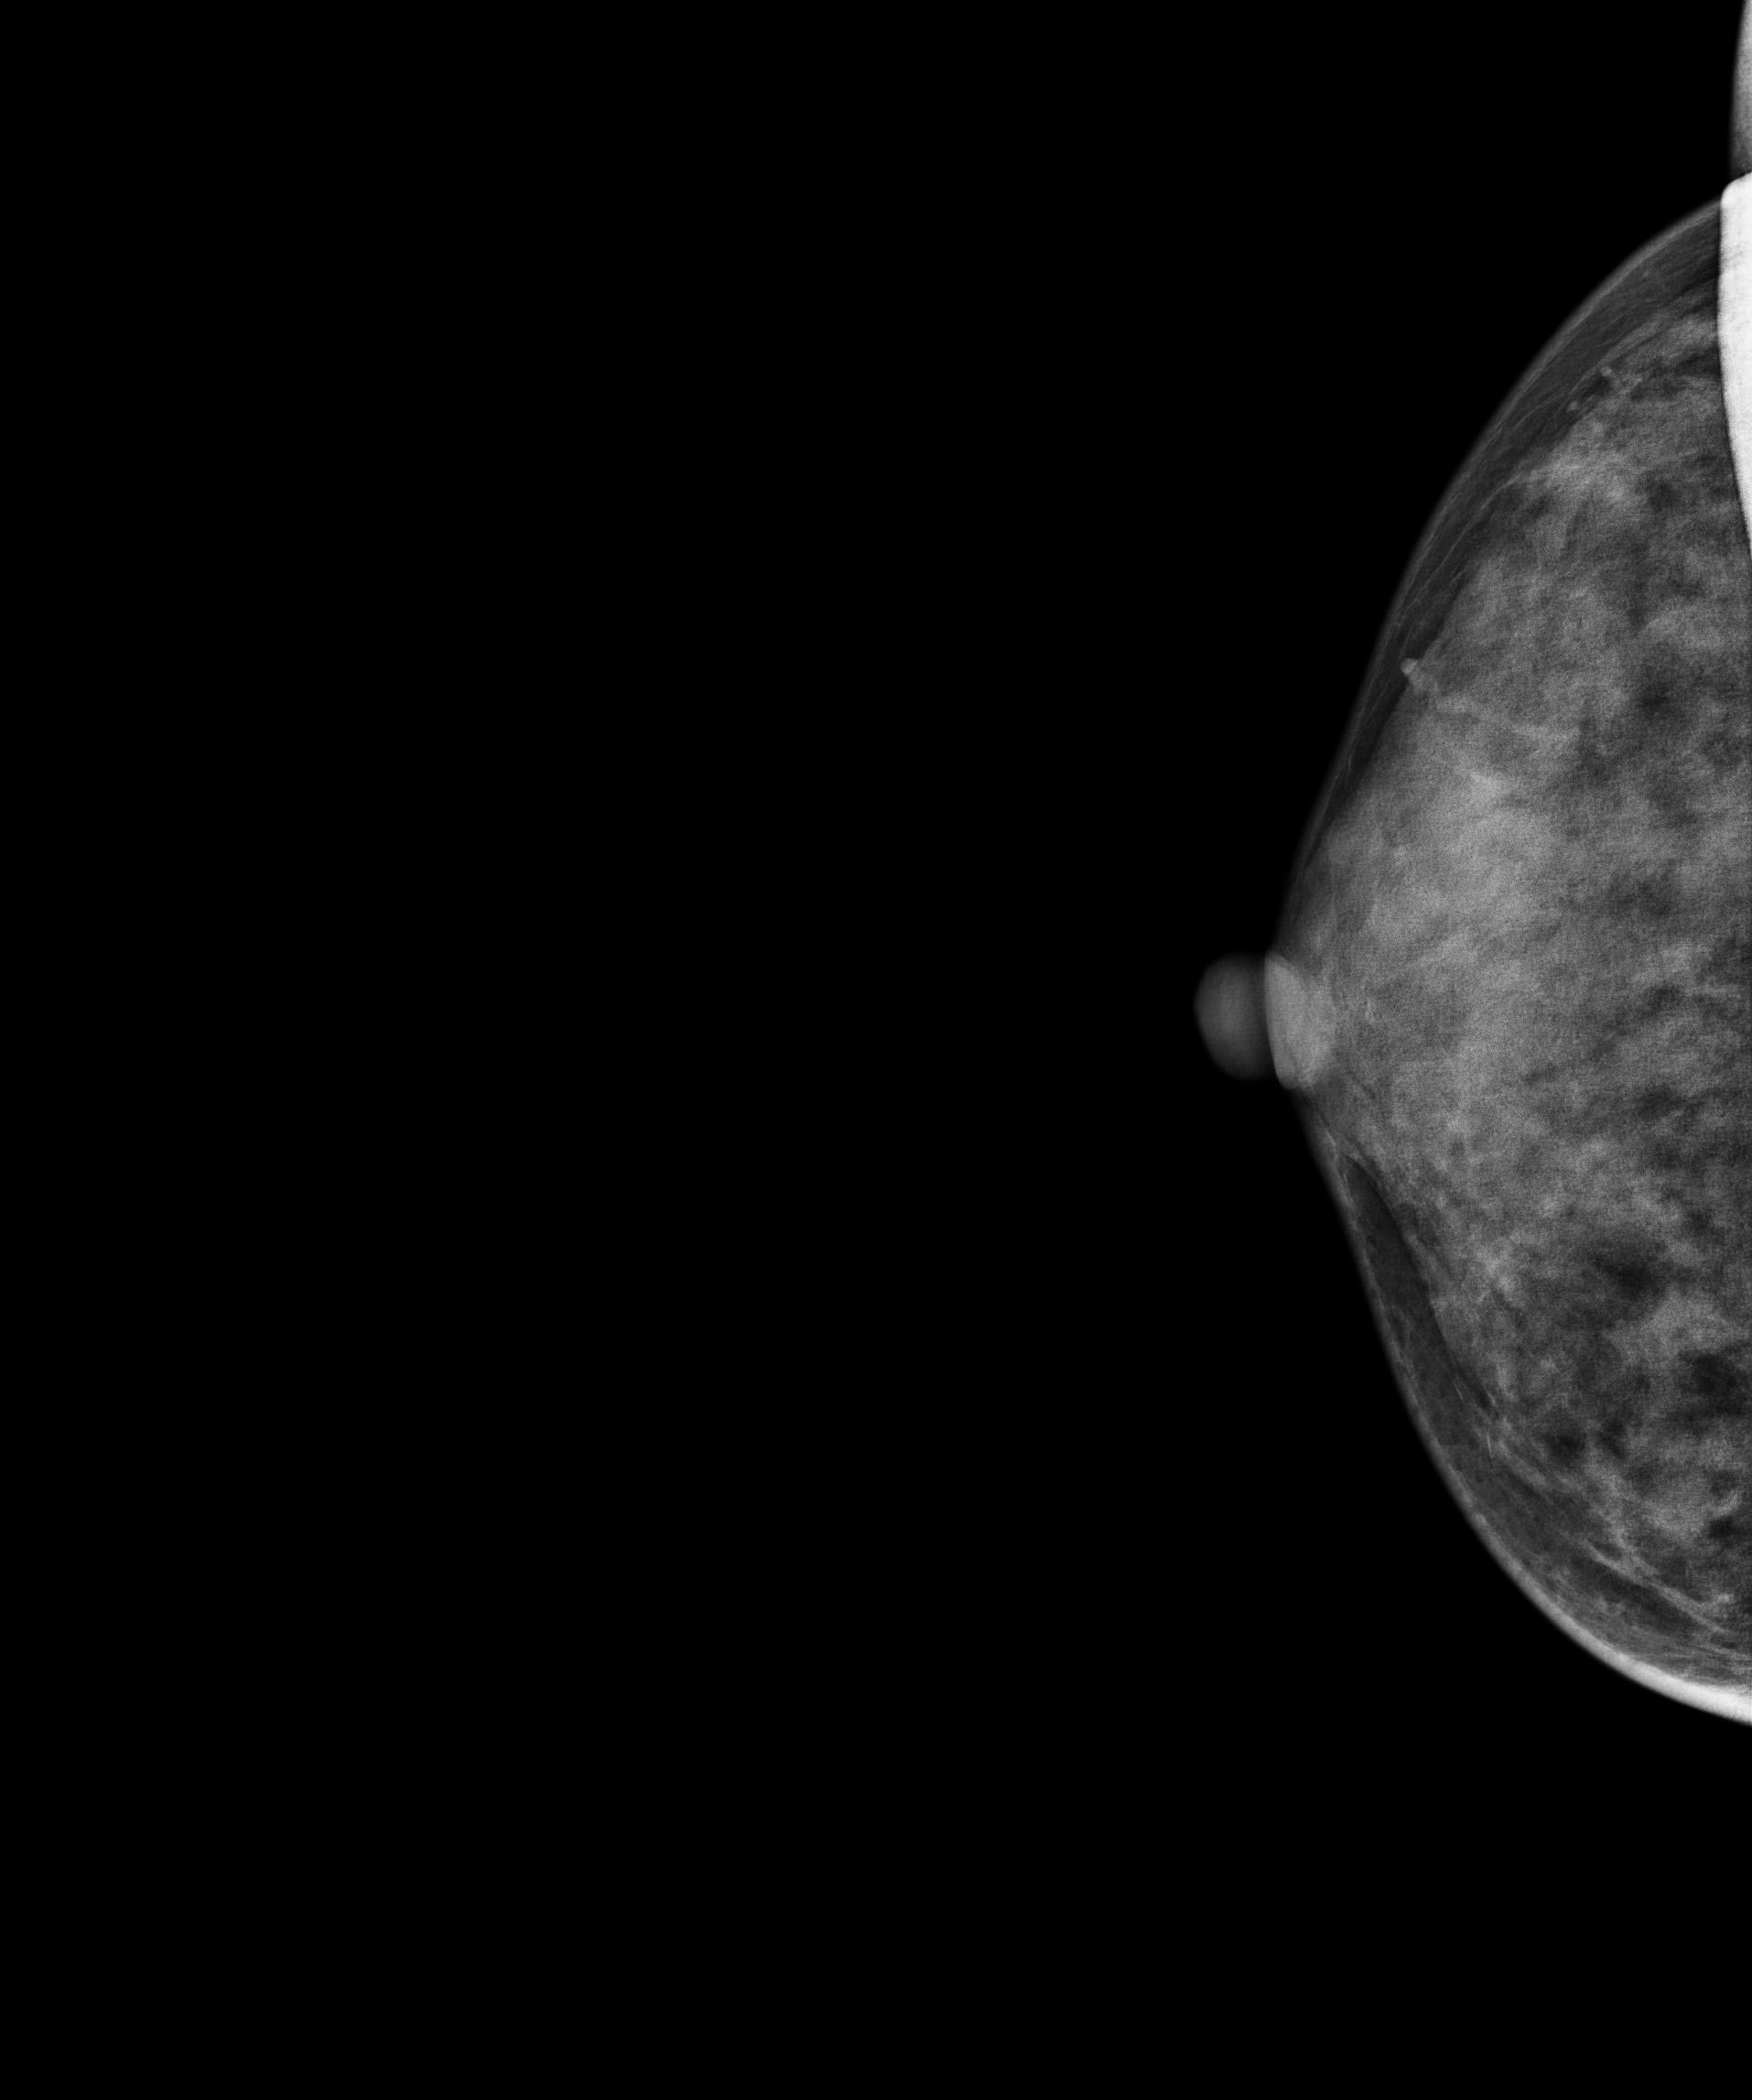
Digital mammography. Right breast, cranio-caudal projection. 46-year-old patient.
This breast has a mass, biopsy-proven malignant.